Mammogram, left breast, medio-lateral oblique view. 27-year-old patient.
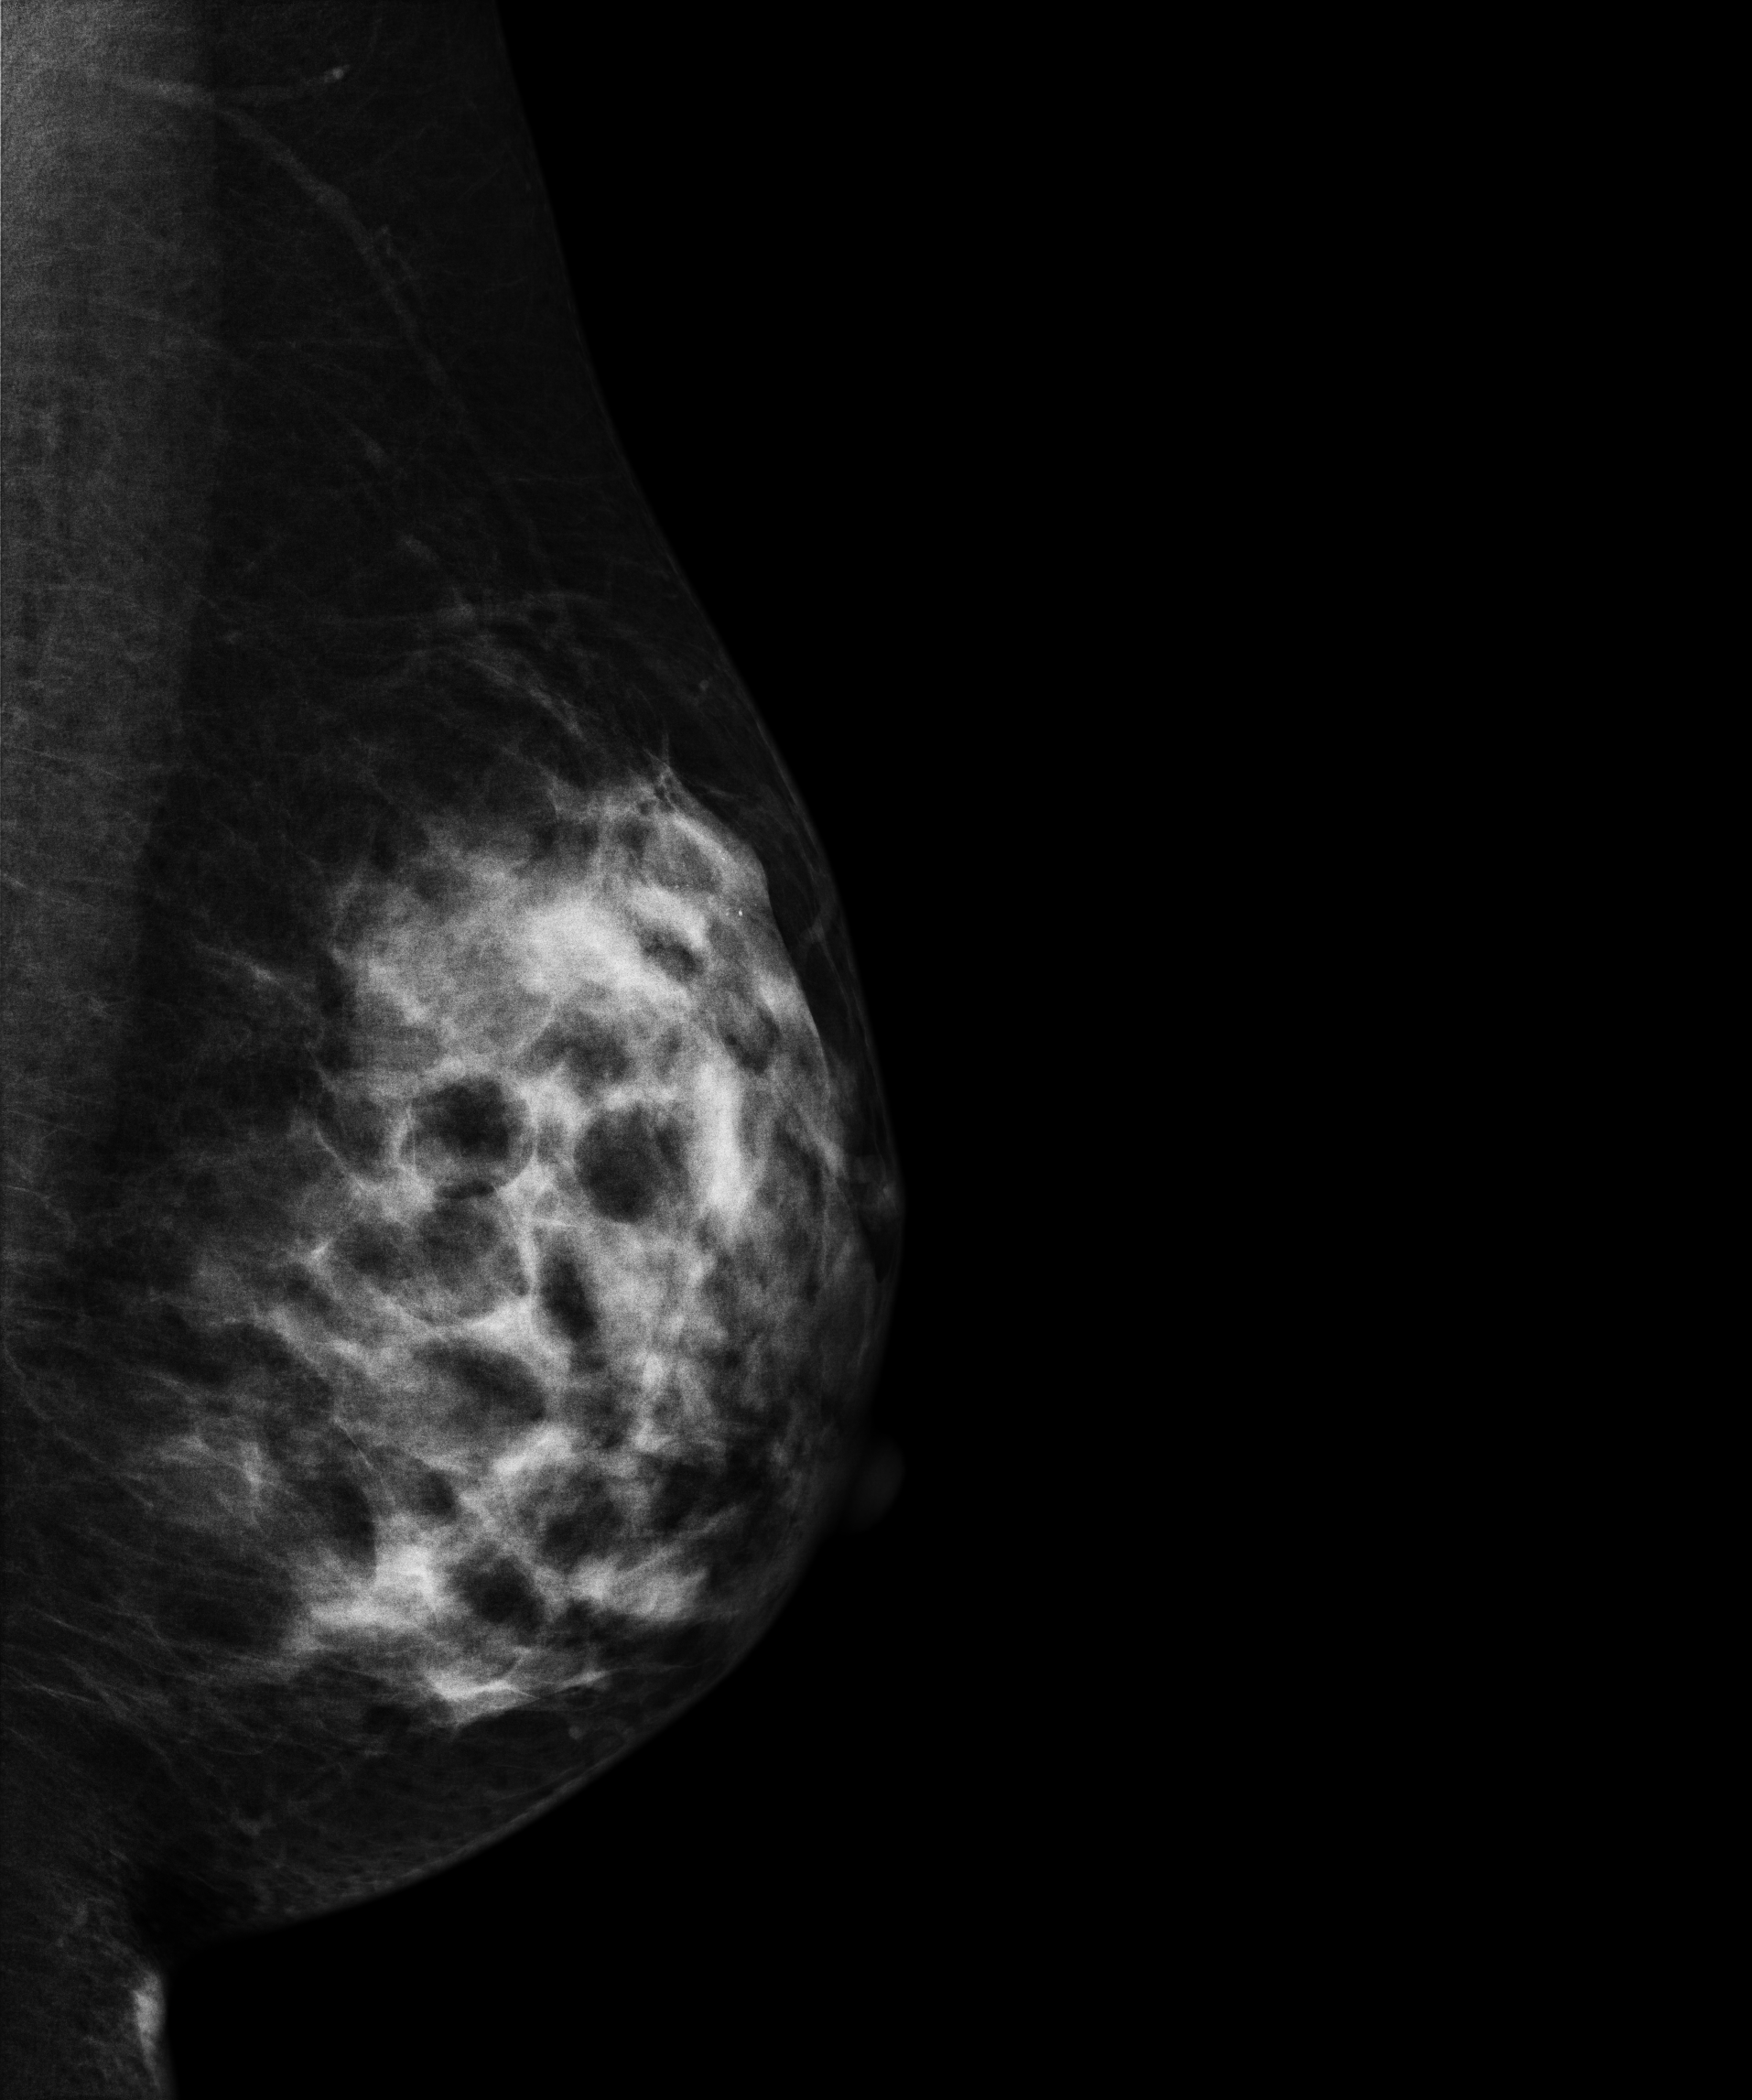
This breast has calcifications, biopsy-confirmed malignant.